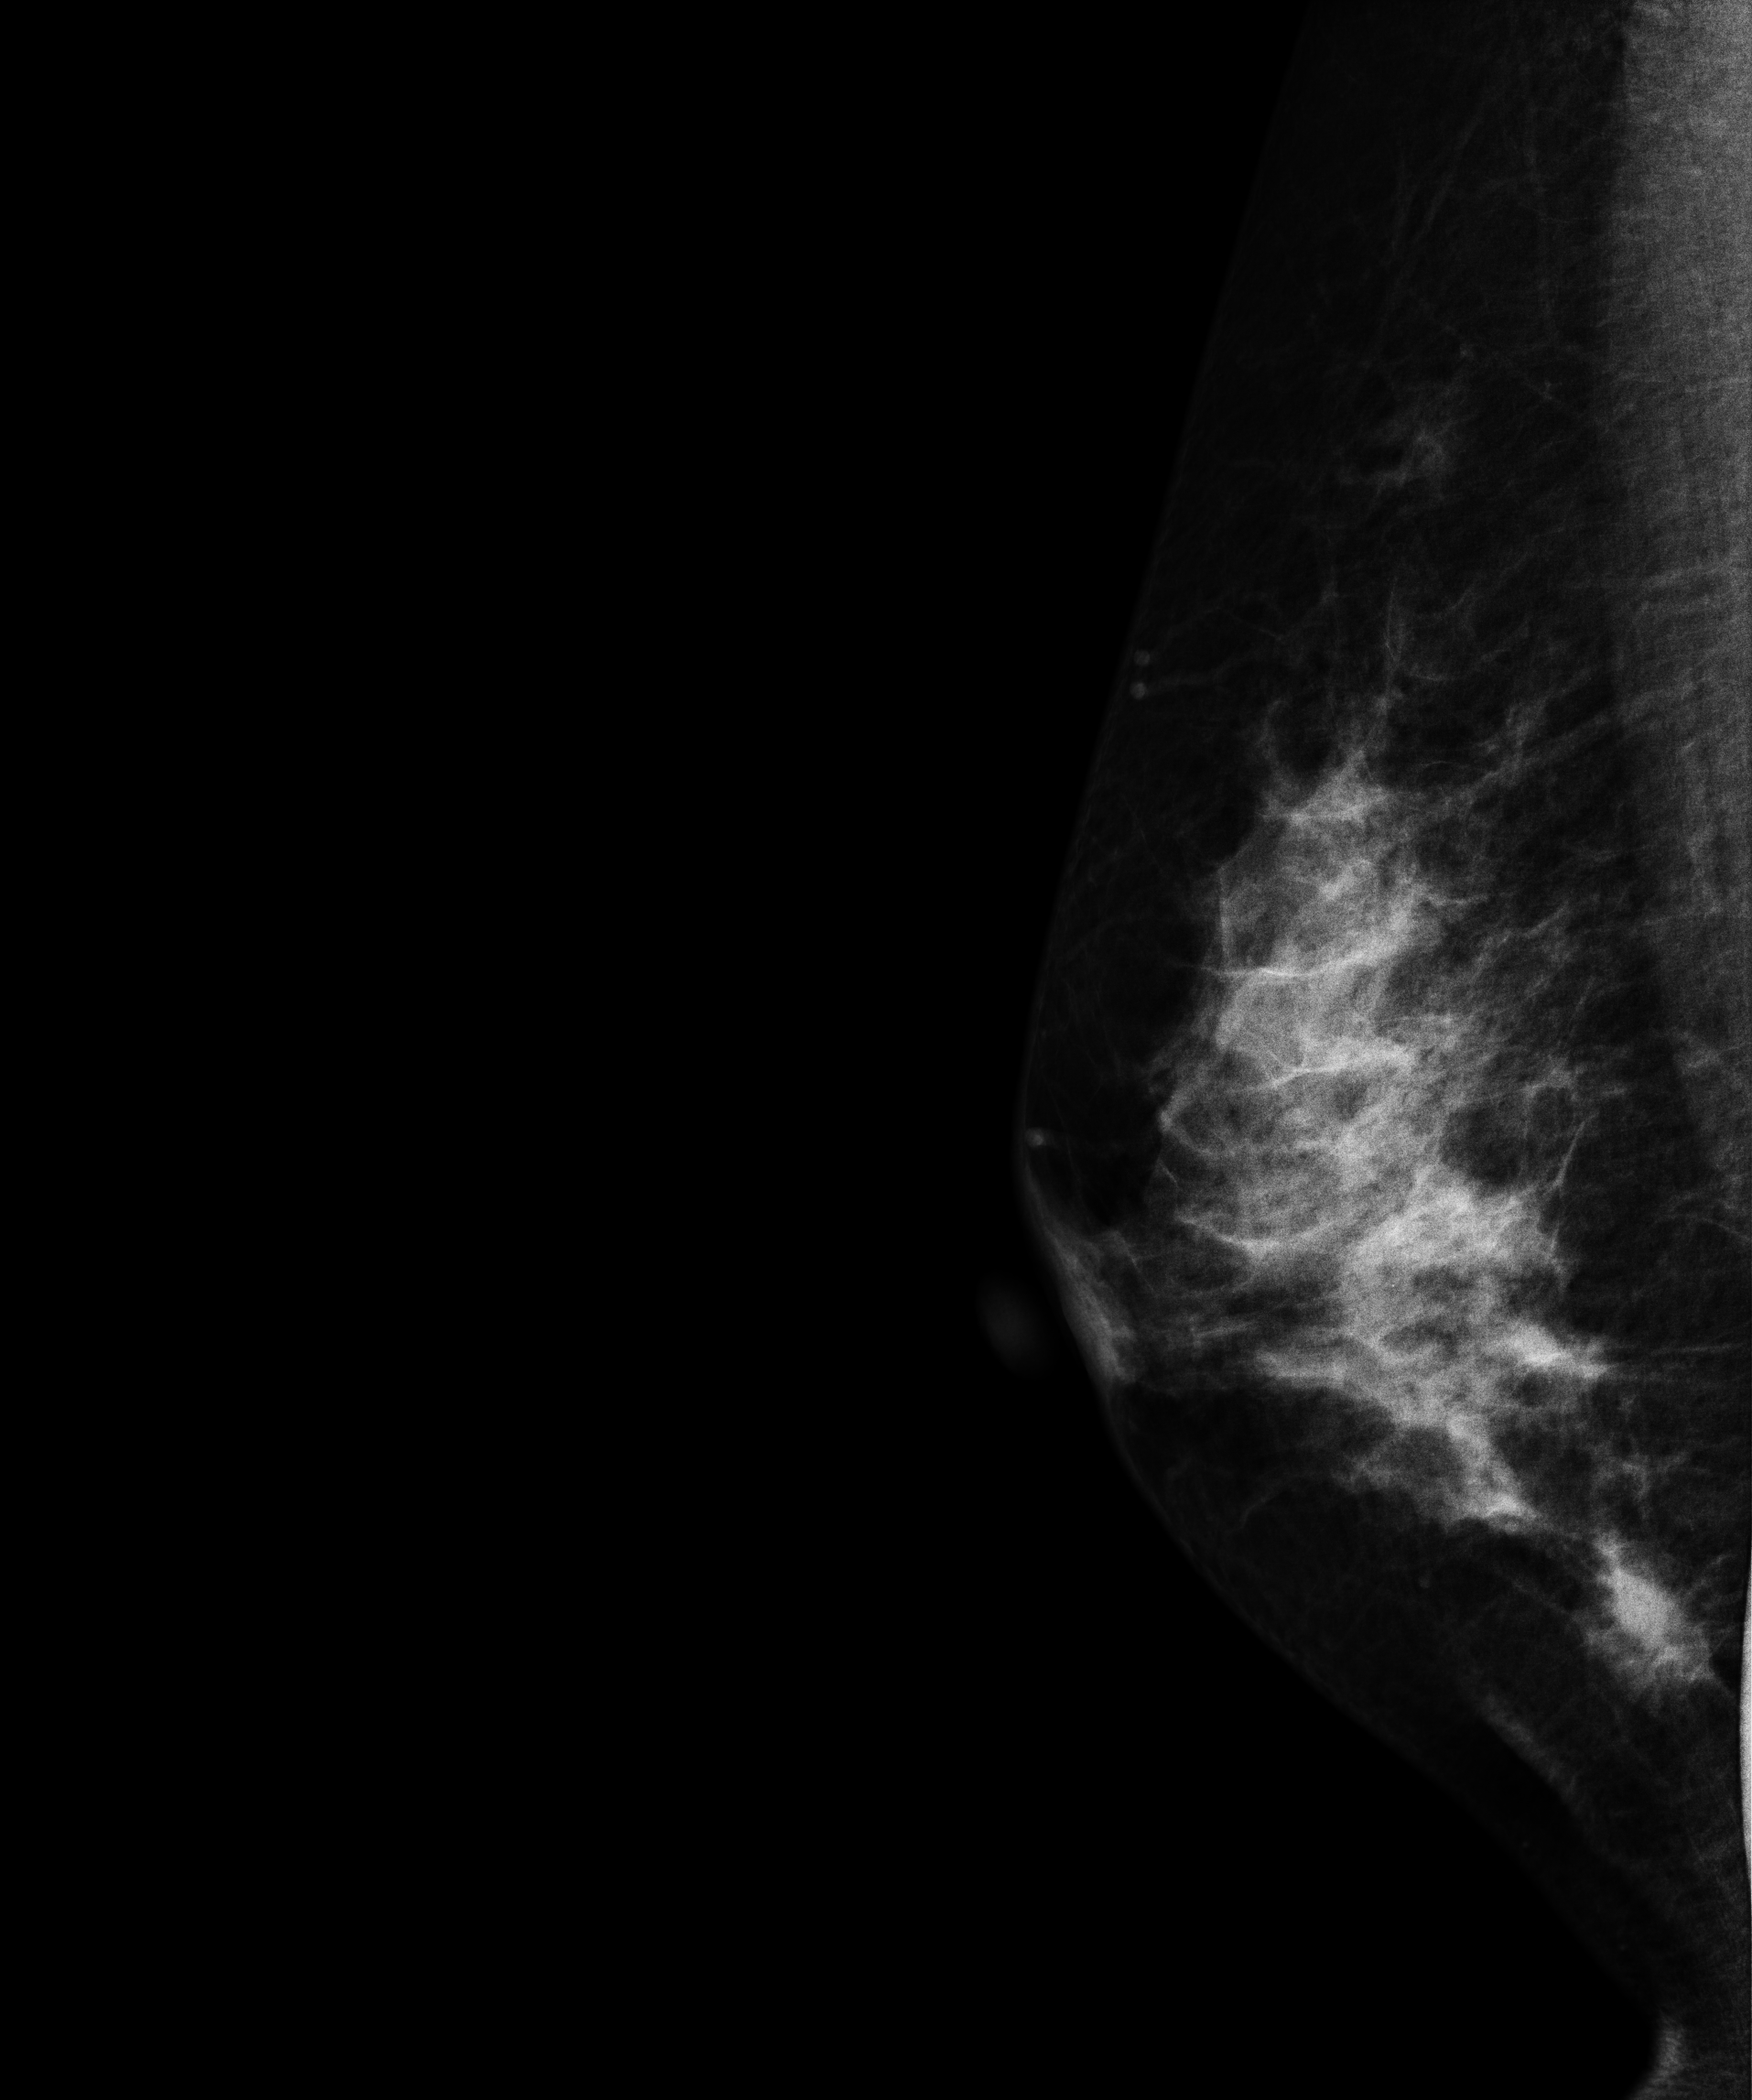
Digital mammography. Right breast, MLO projection. 50 y/o patient.
This breast has a mass, histologically confirmed malignant.